Cranio-caudal mammogram of the right breast. Patient age 39.
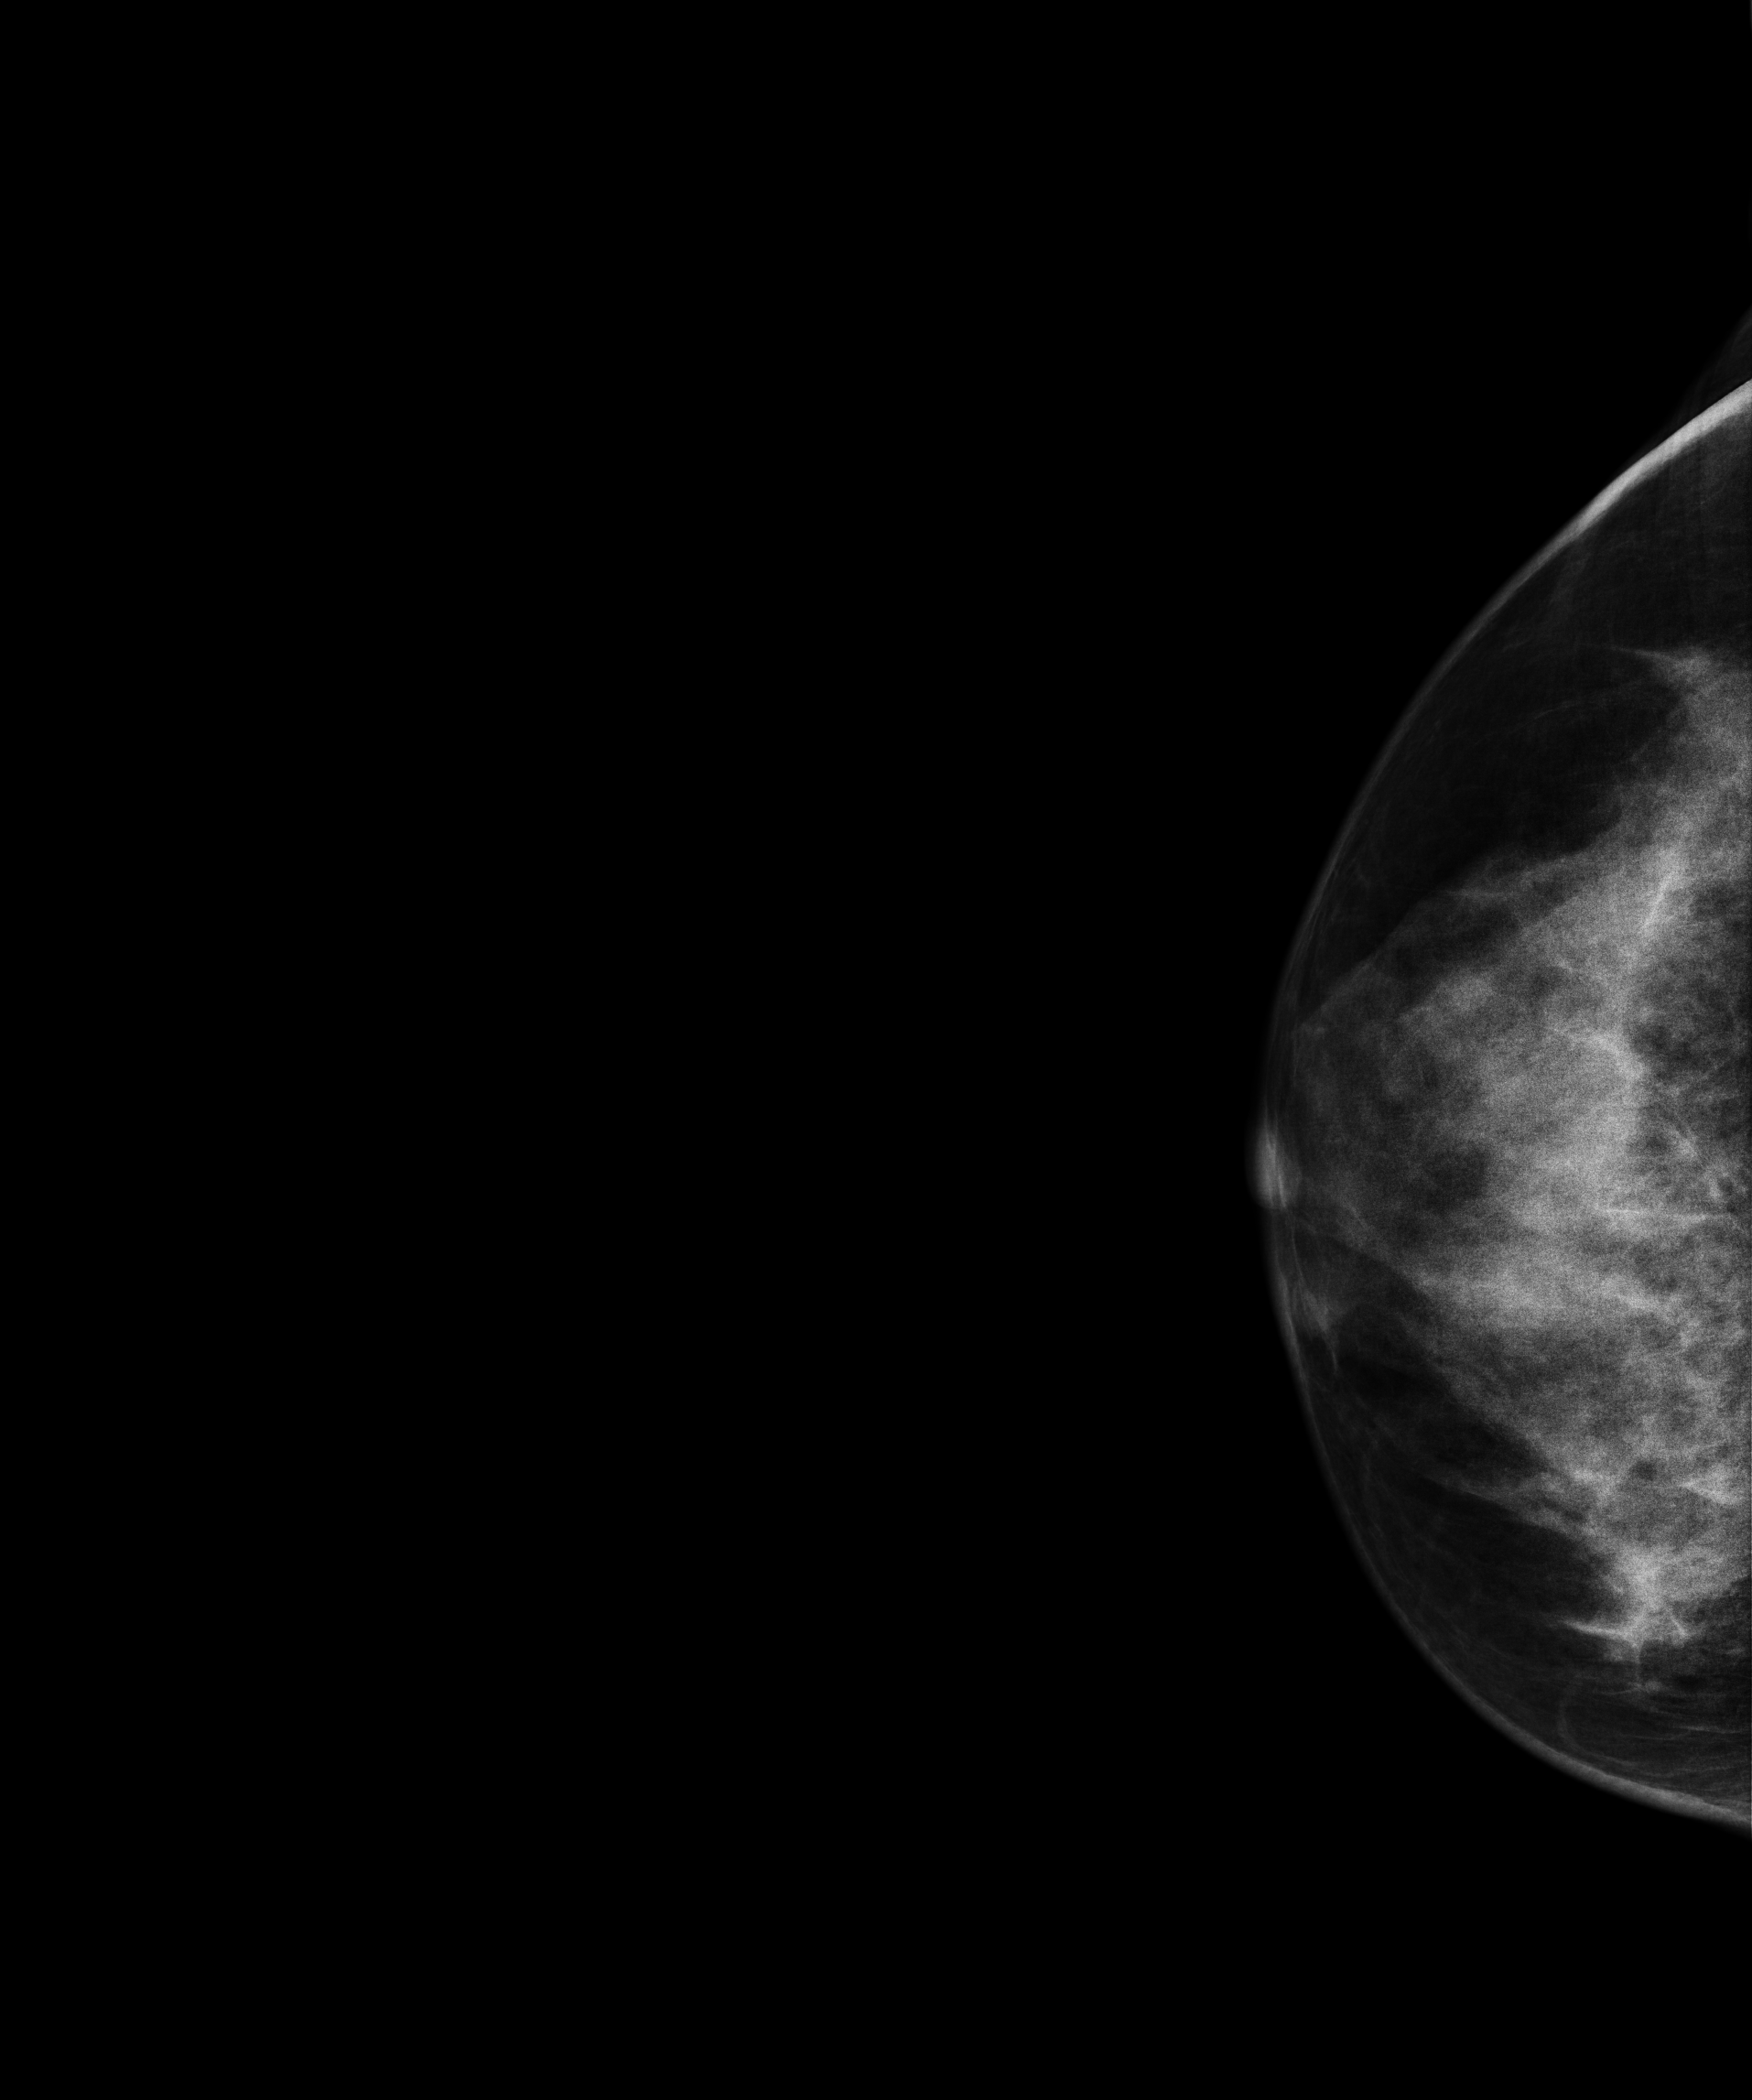
Contralateral breast — no documented abnormality on this side.